Digital mammography. Left breast, medio-lateral oblique projection. 41 y/o patient.
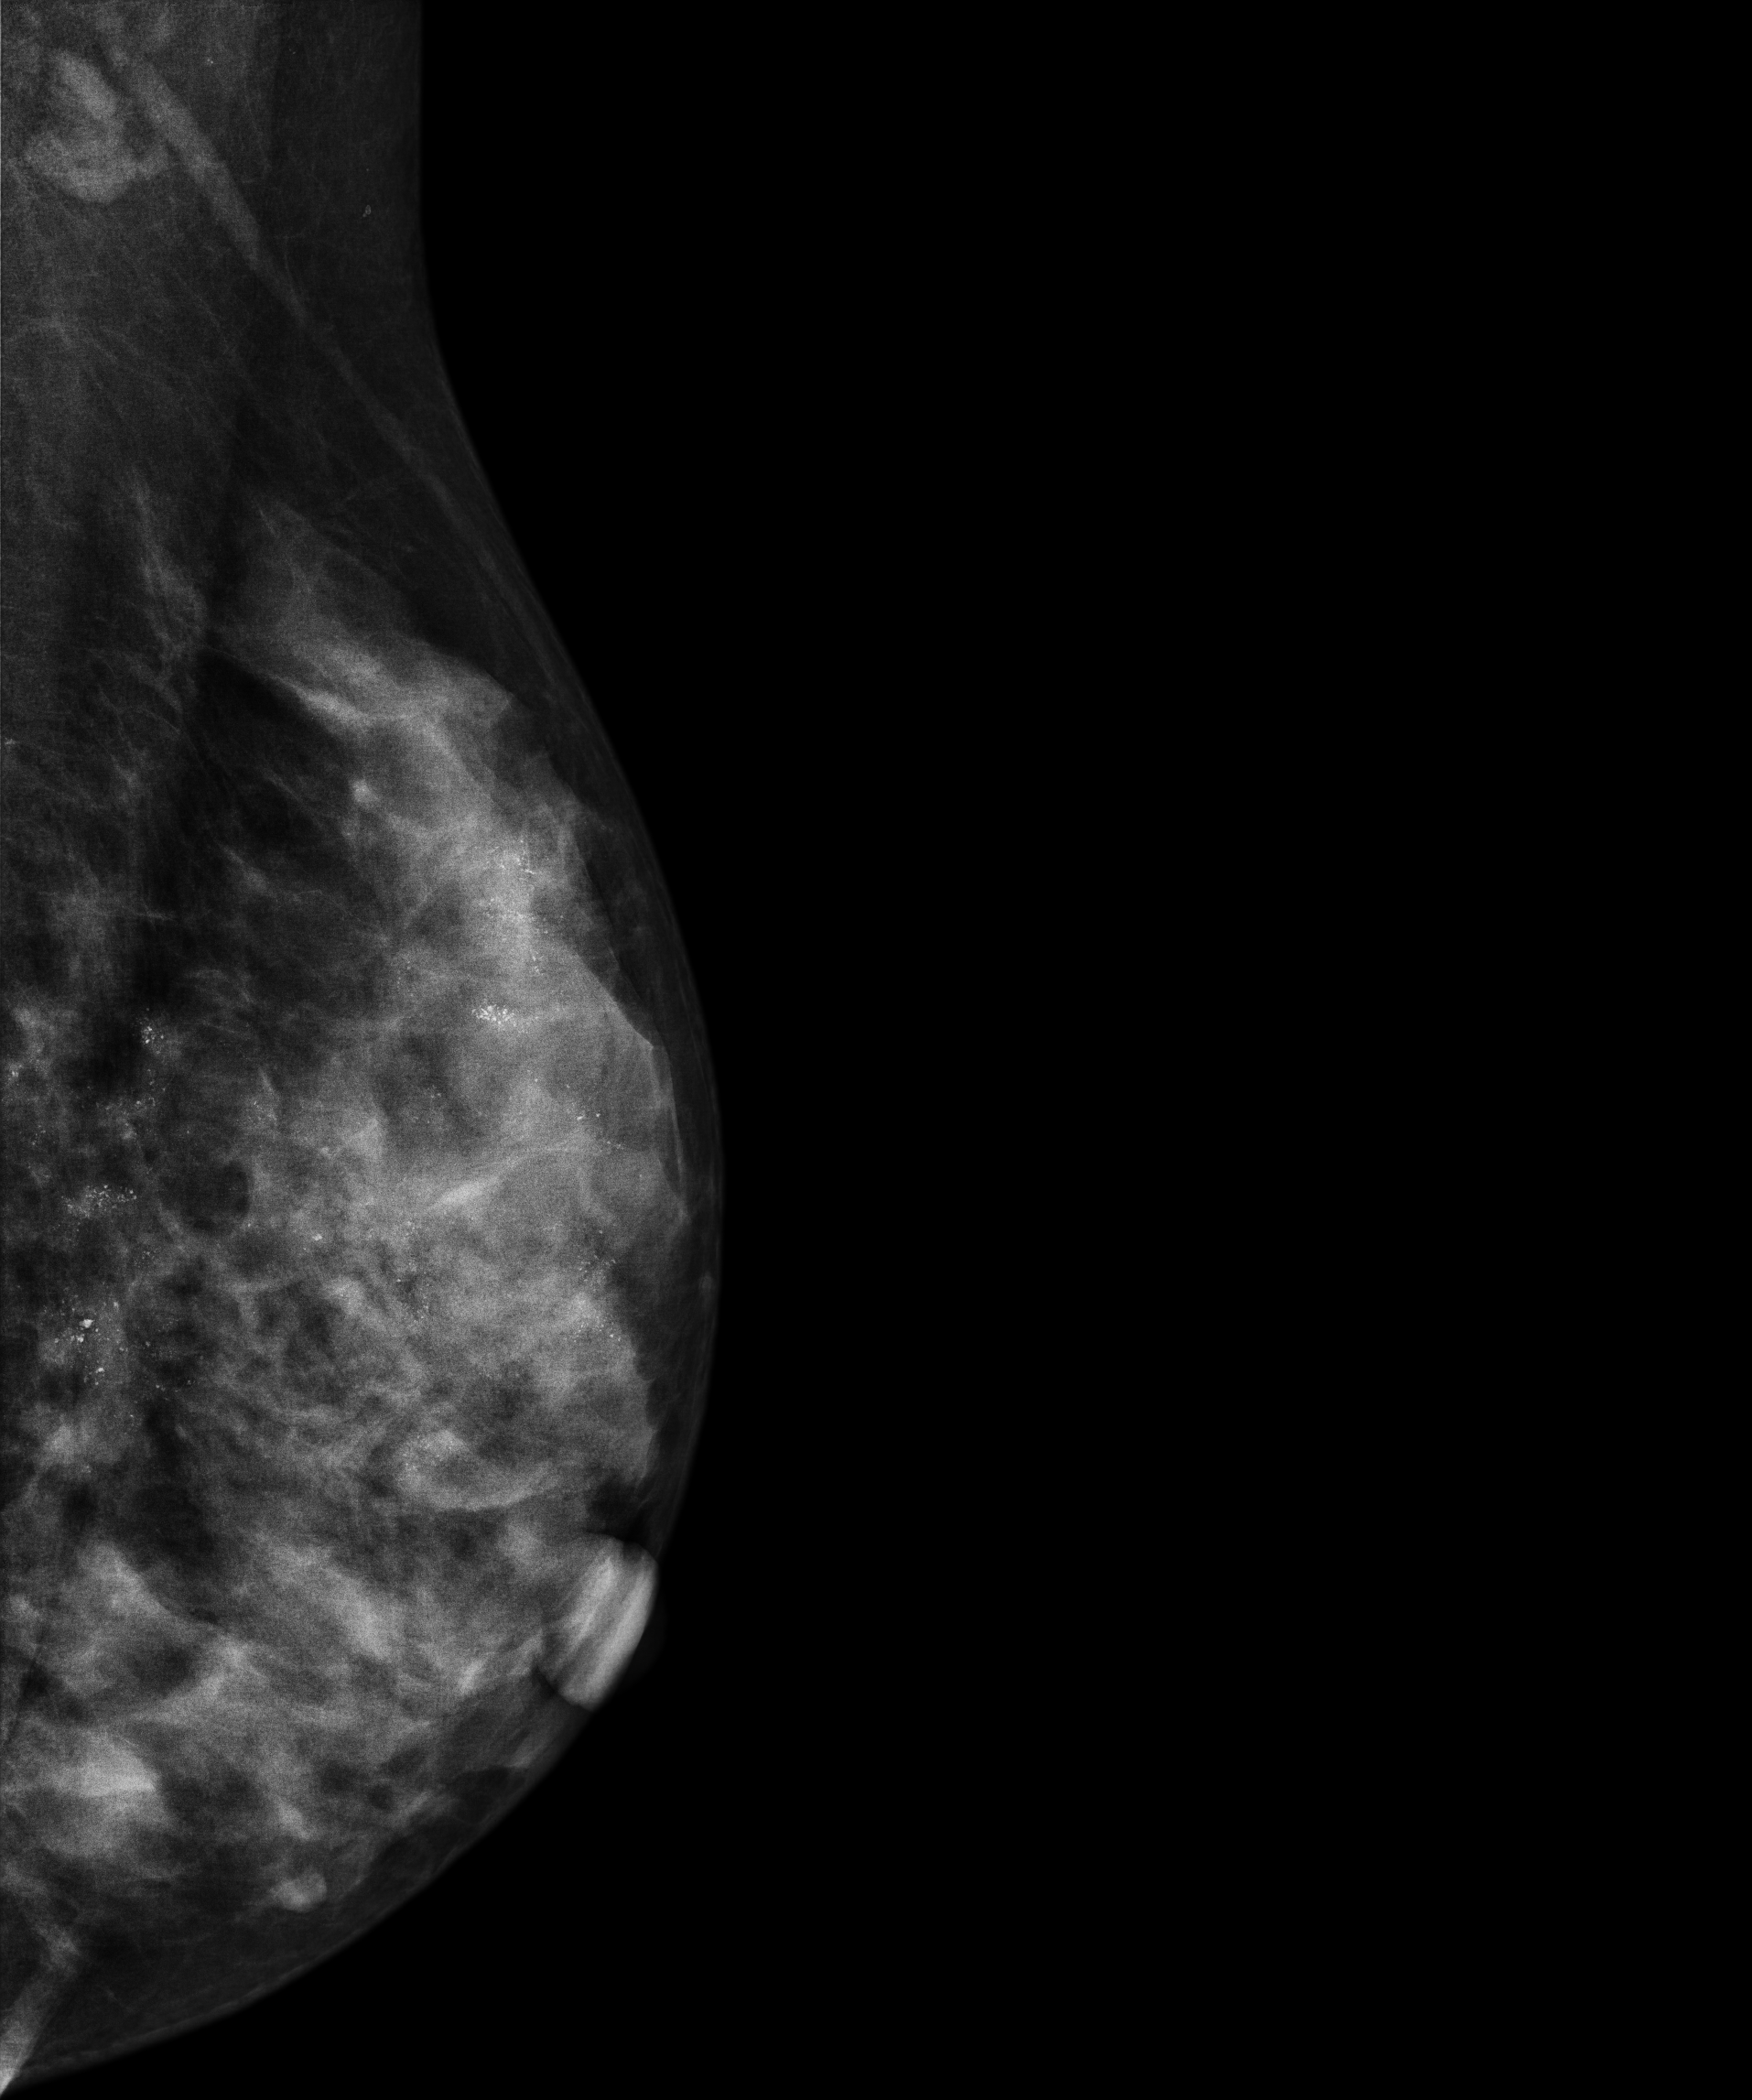
This breast has calcifications, pathology-confirmed malignant.